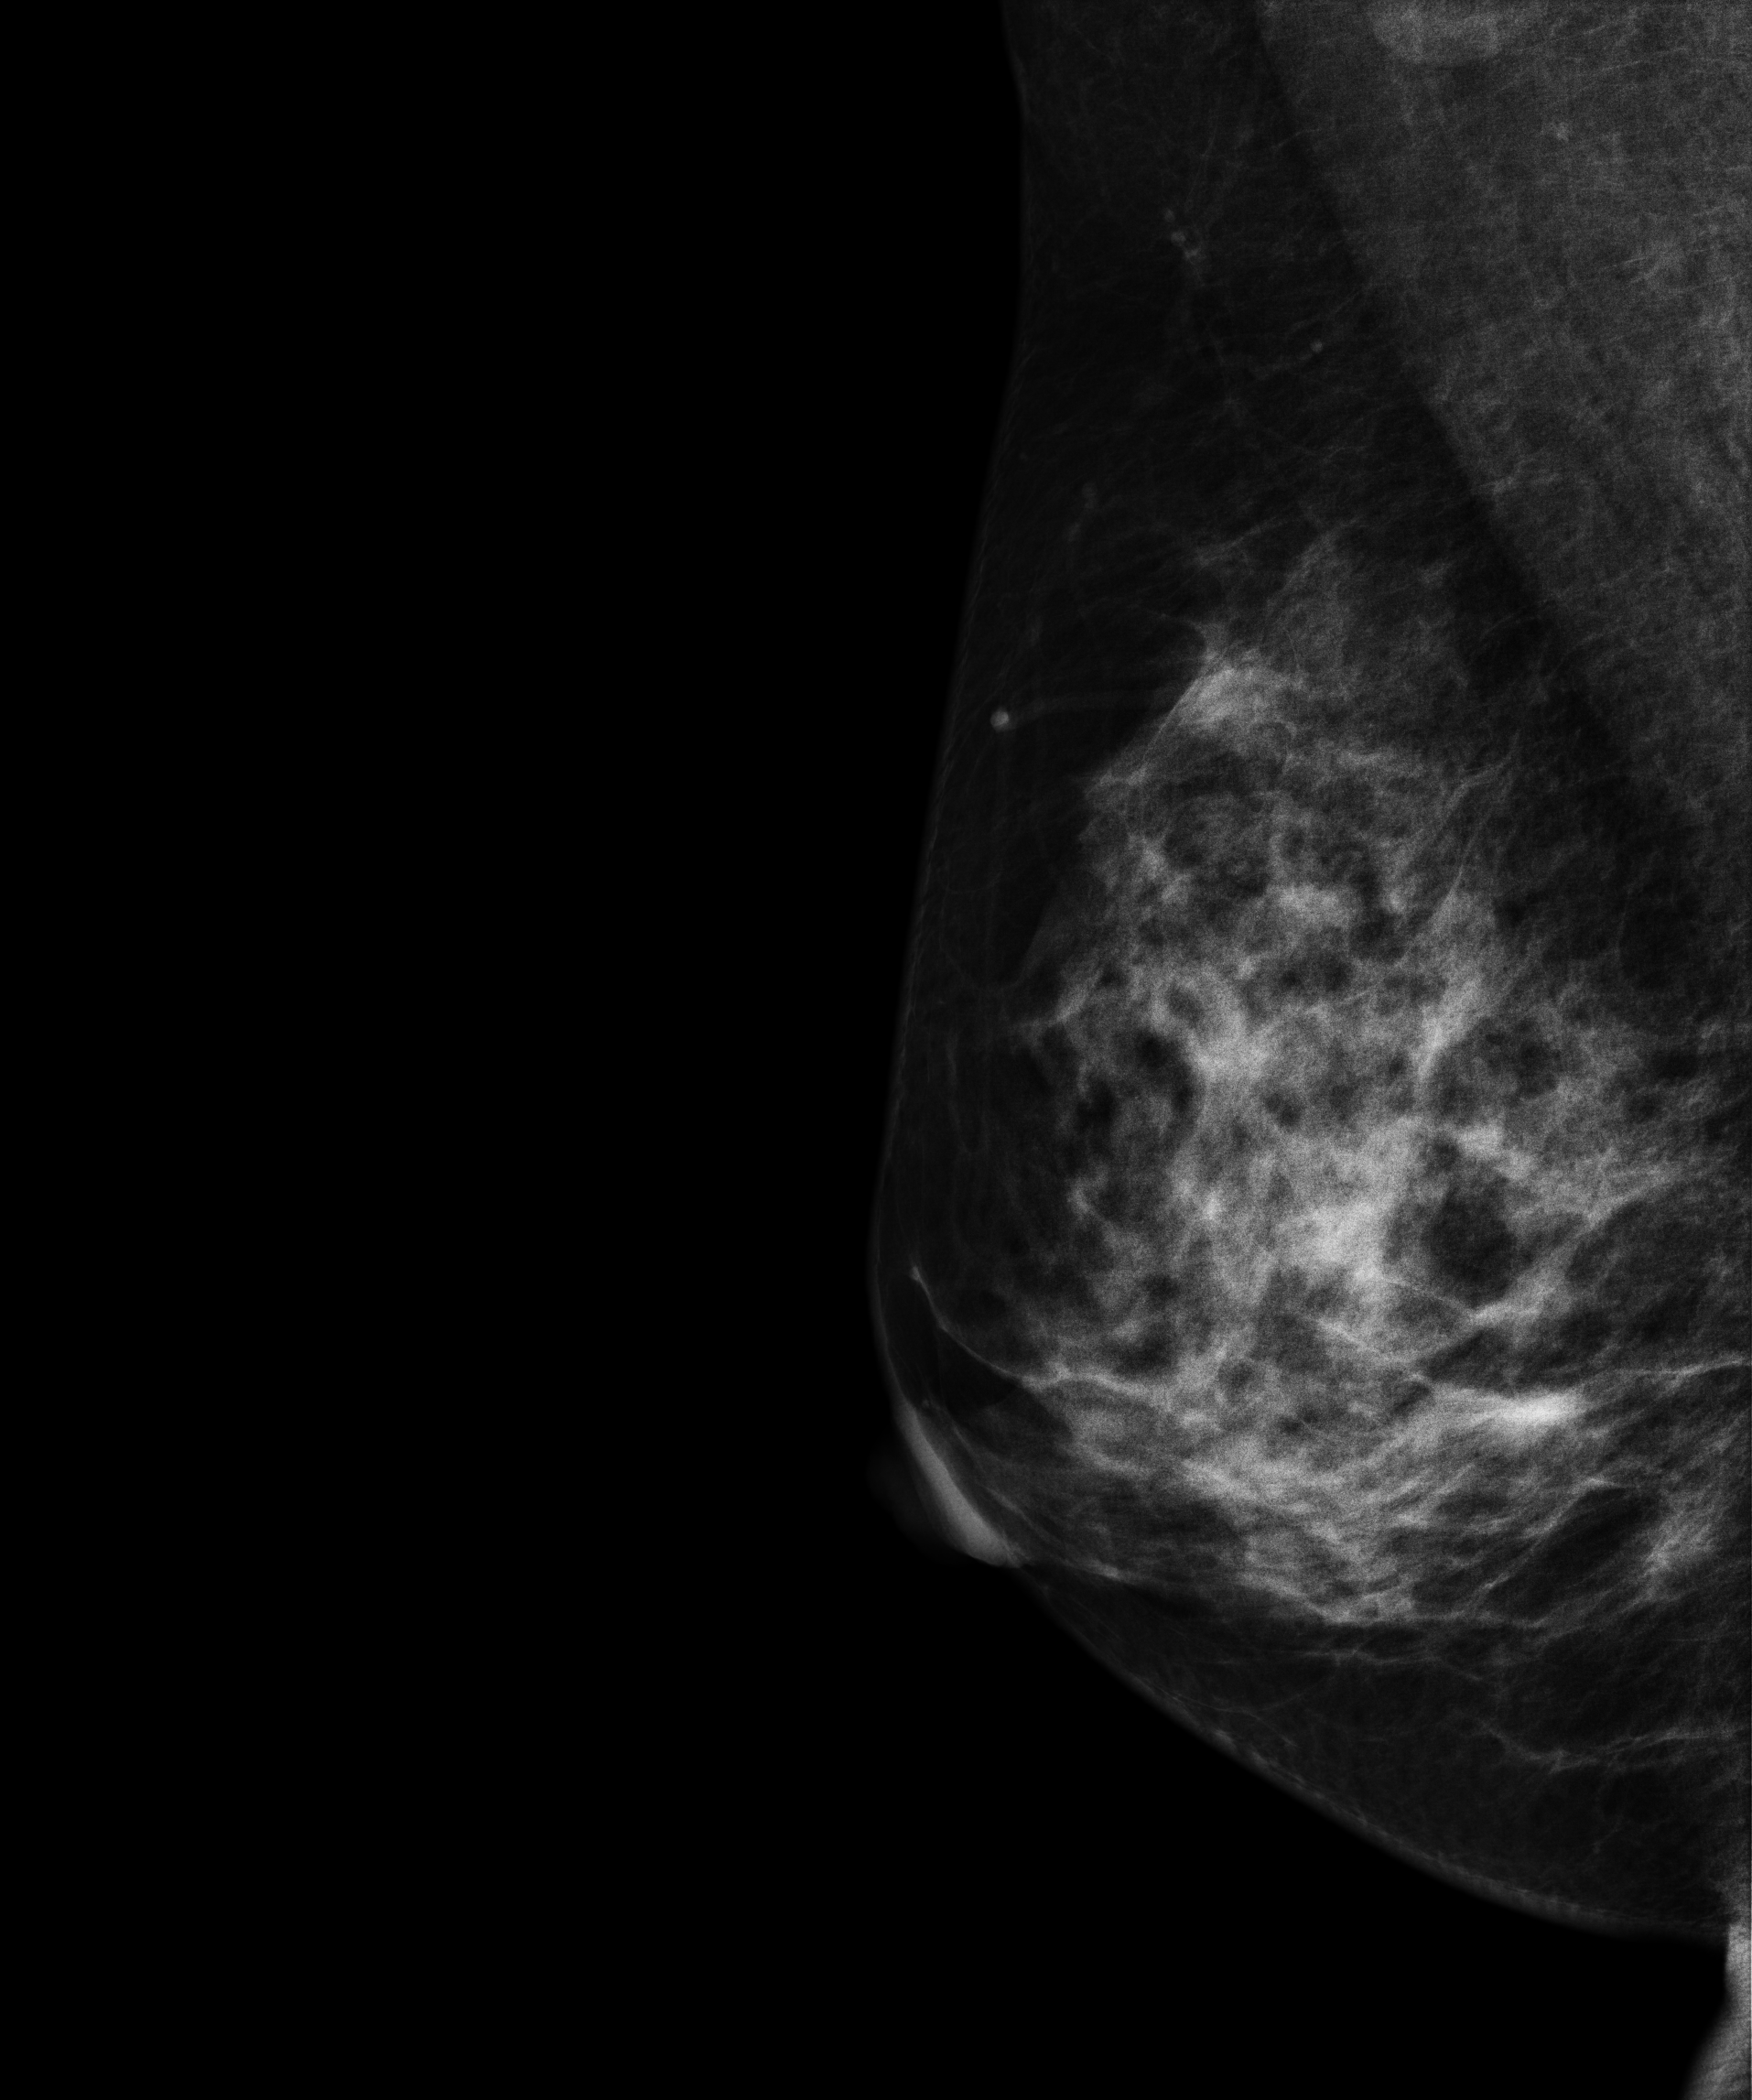
Right-breast mammogram, medio-lateral oblique. Patient age 33.
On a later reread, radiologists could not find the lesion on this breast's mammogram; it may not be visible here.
This breast has a mass, histologically confirmed benign.